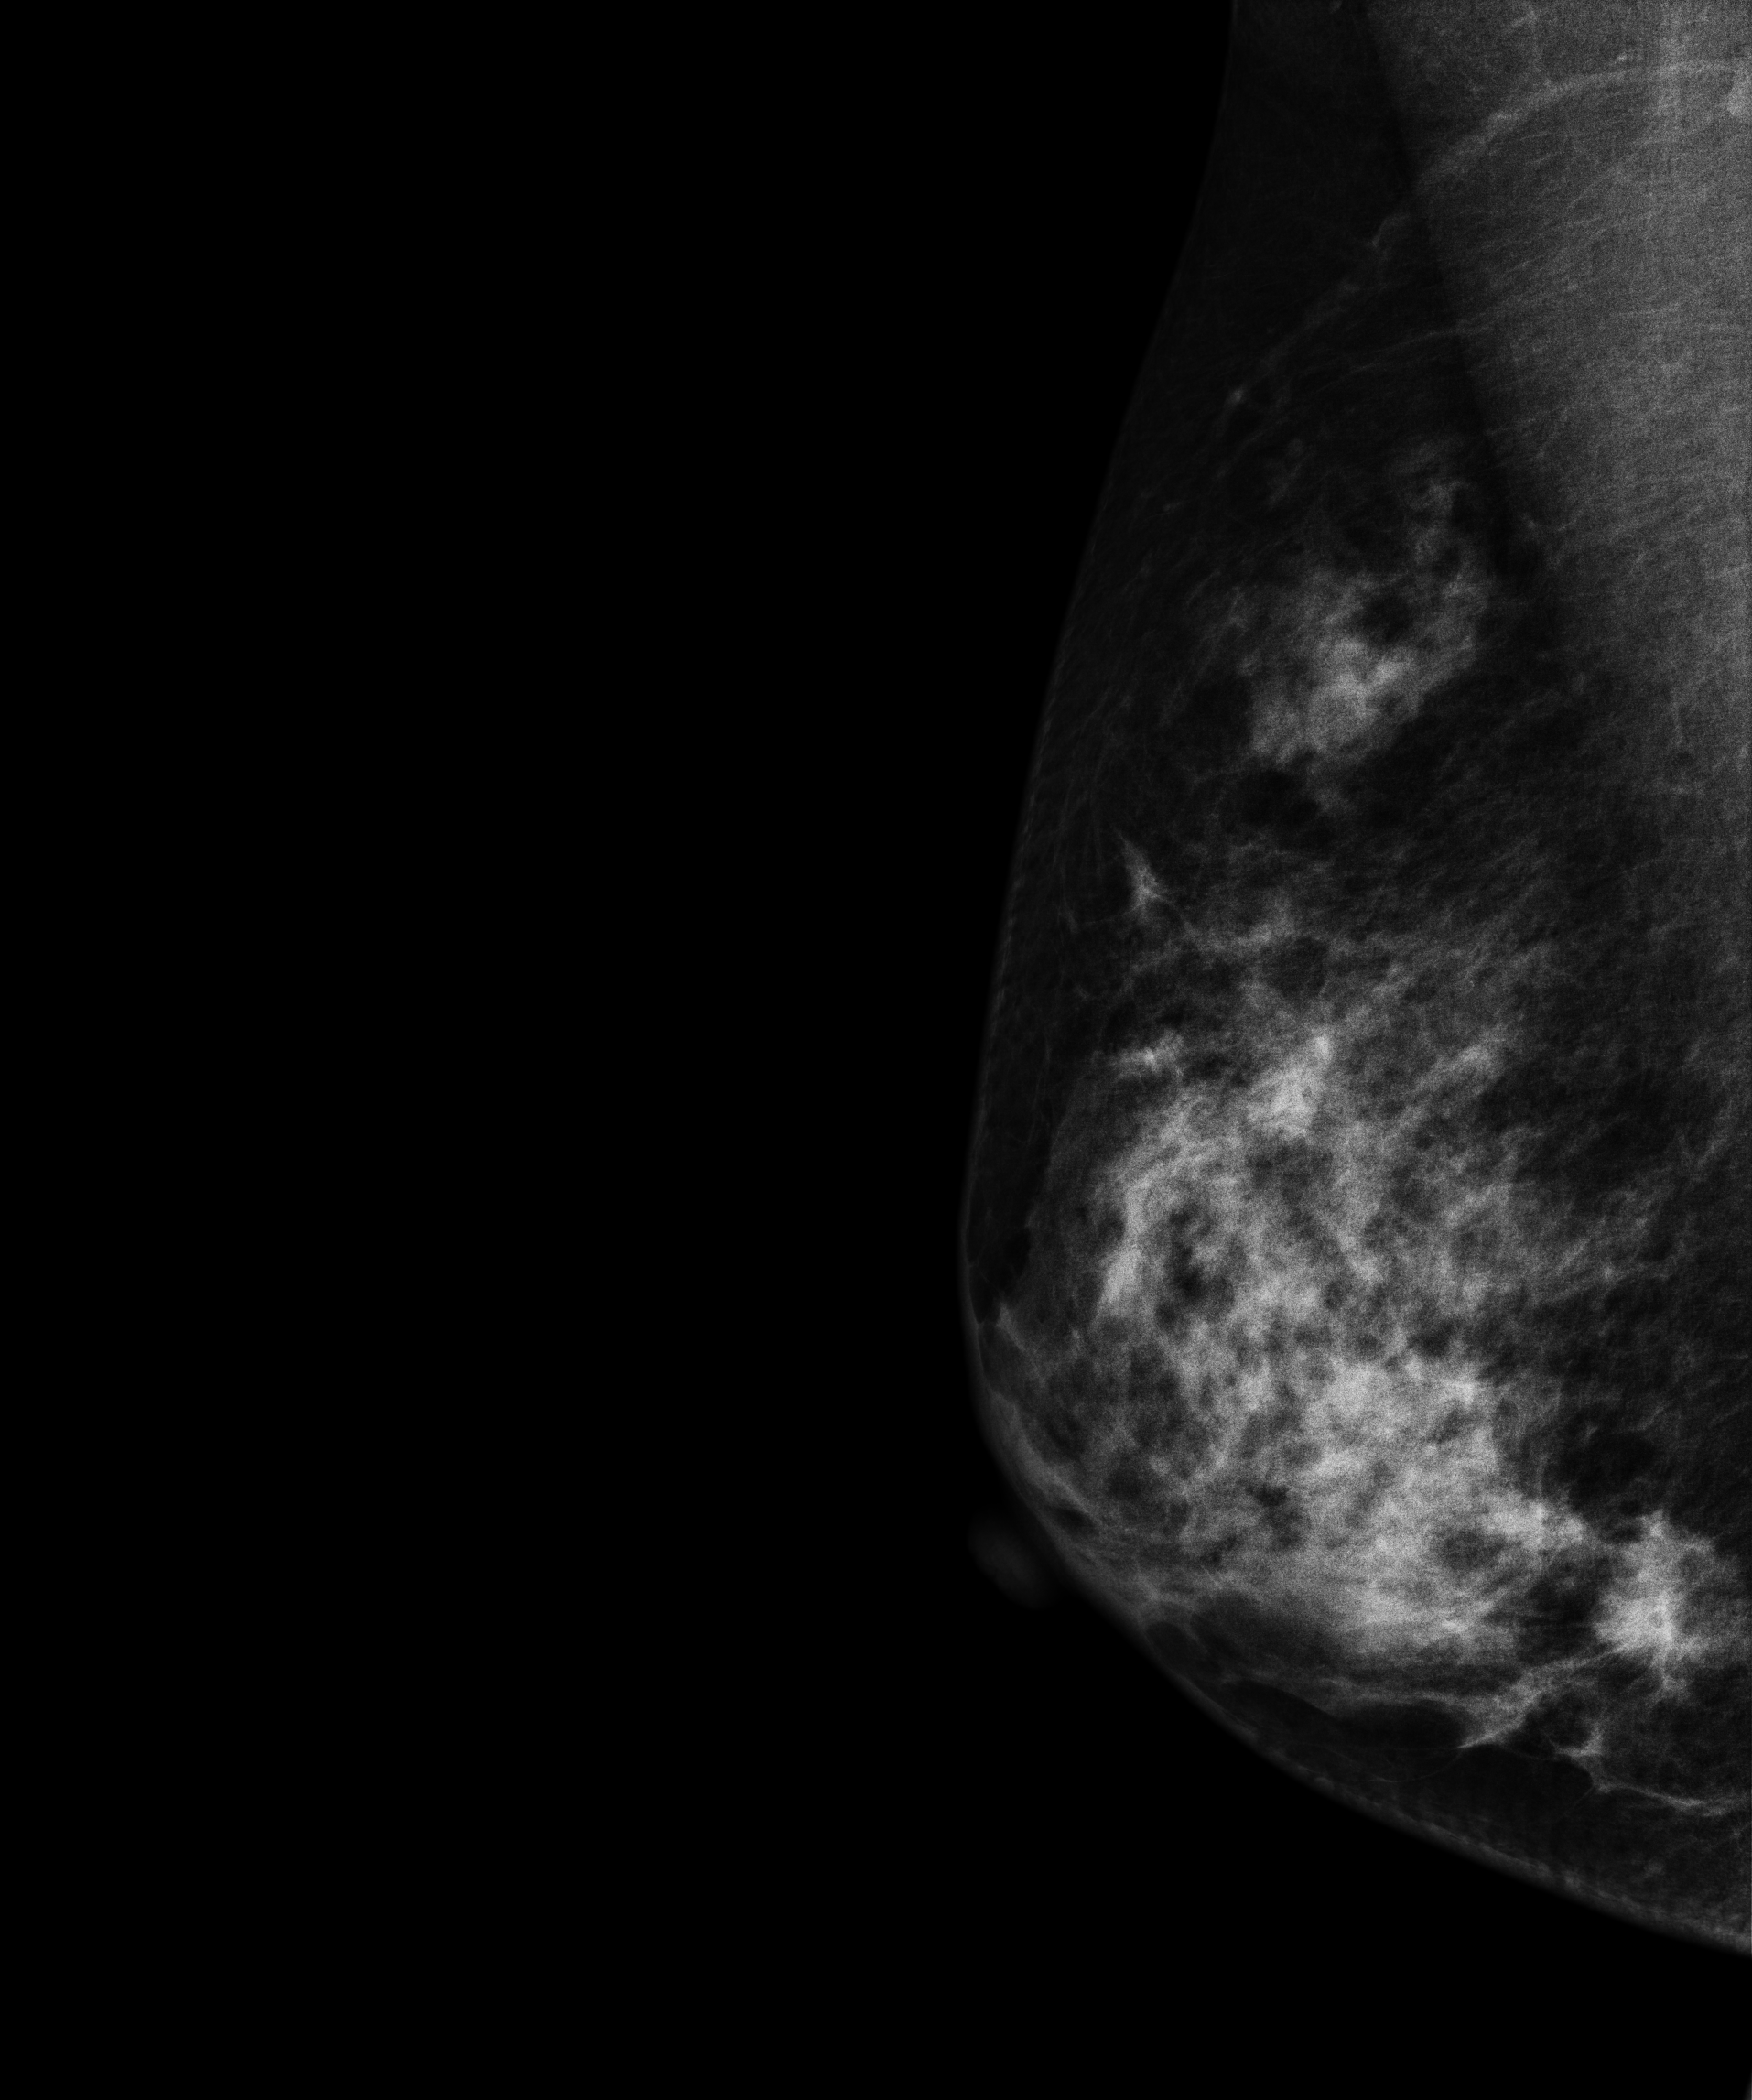
MLO mammogram of the right breast. Patient age 53.
This breast has a mass, histologically confirmed malignant. Molecular subtype: luminal A.